Left-breast mammogram, MLO. 44-year-old patient.
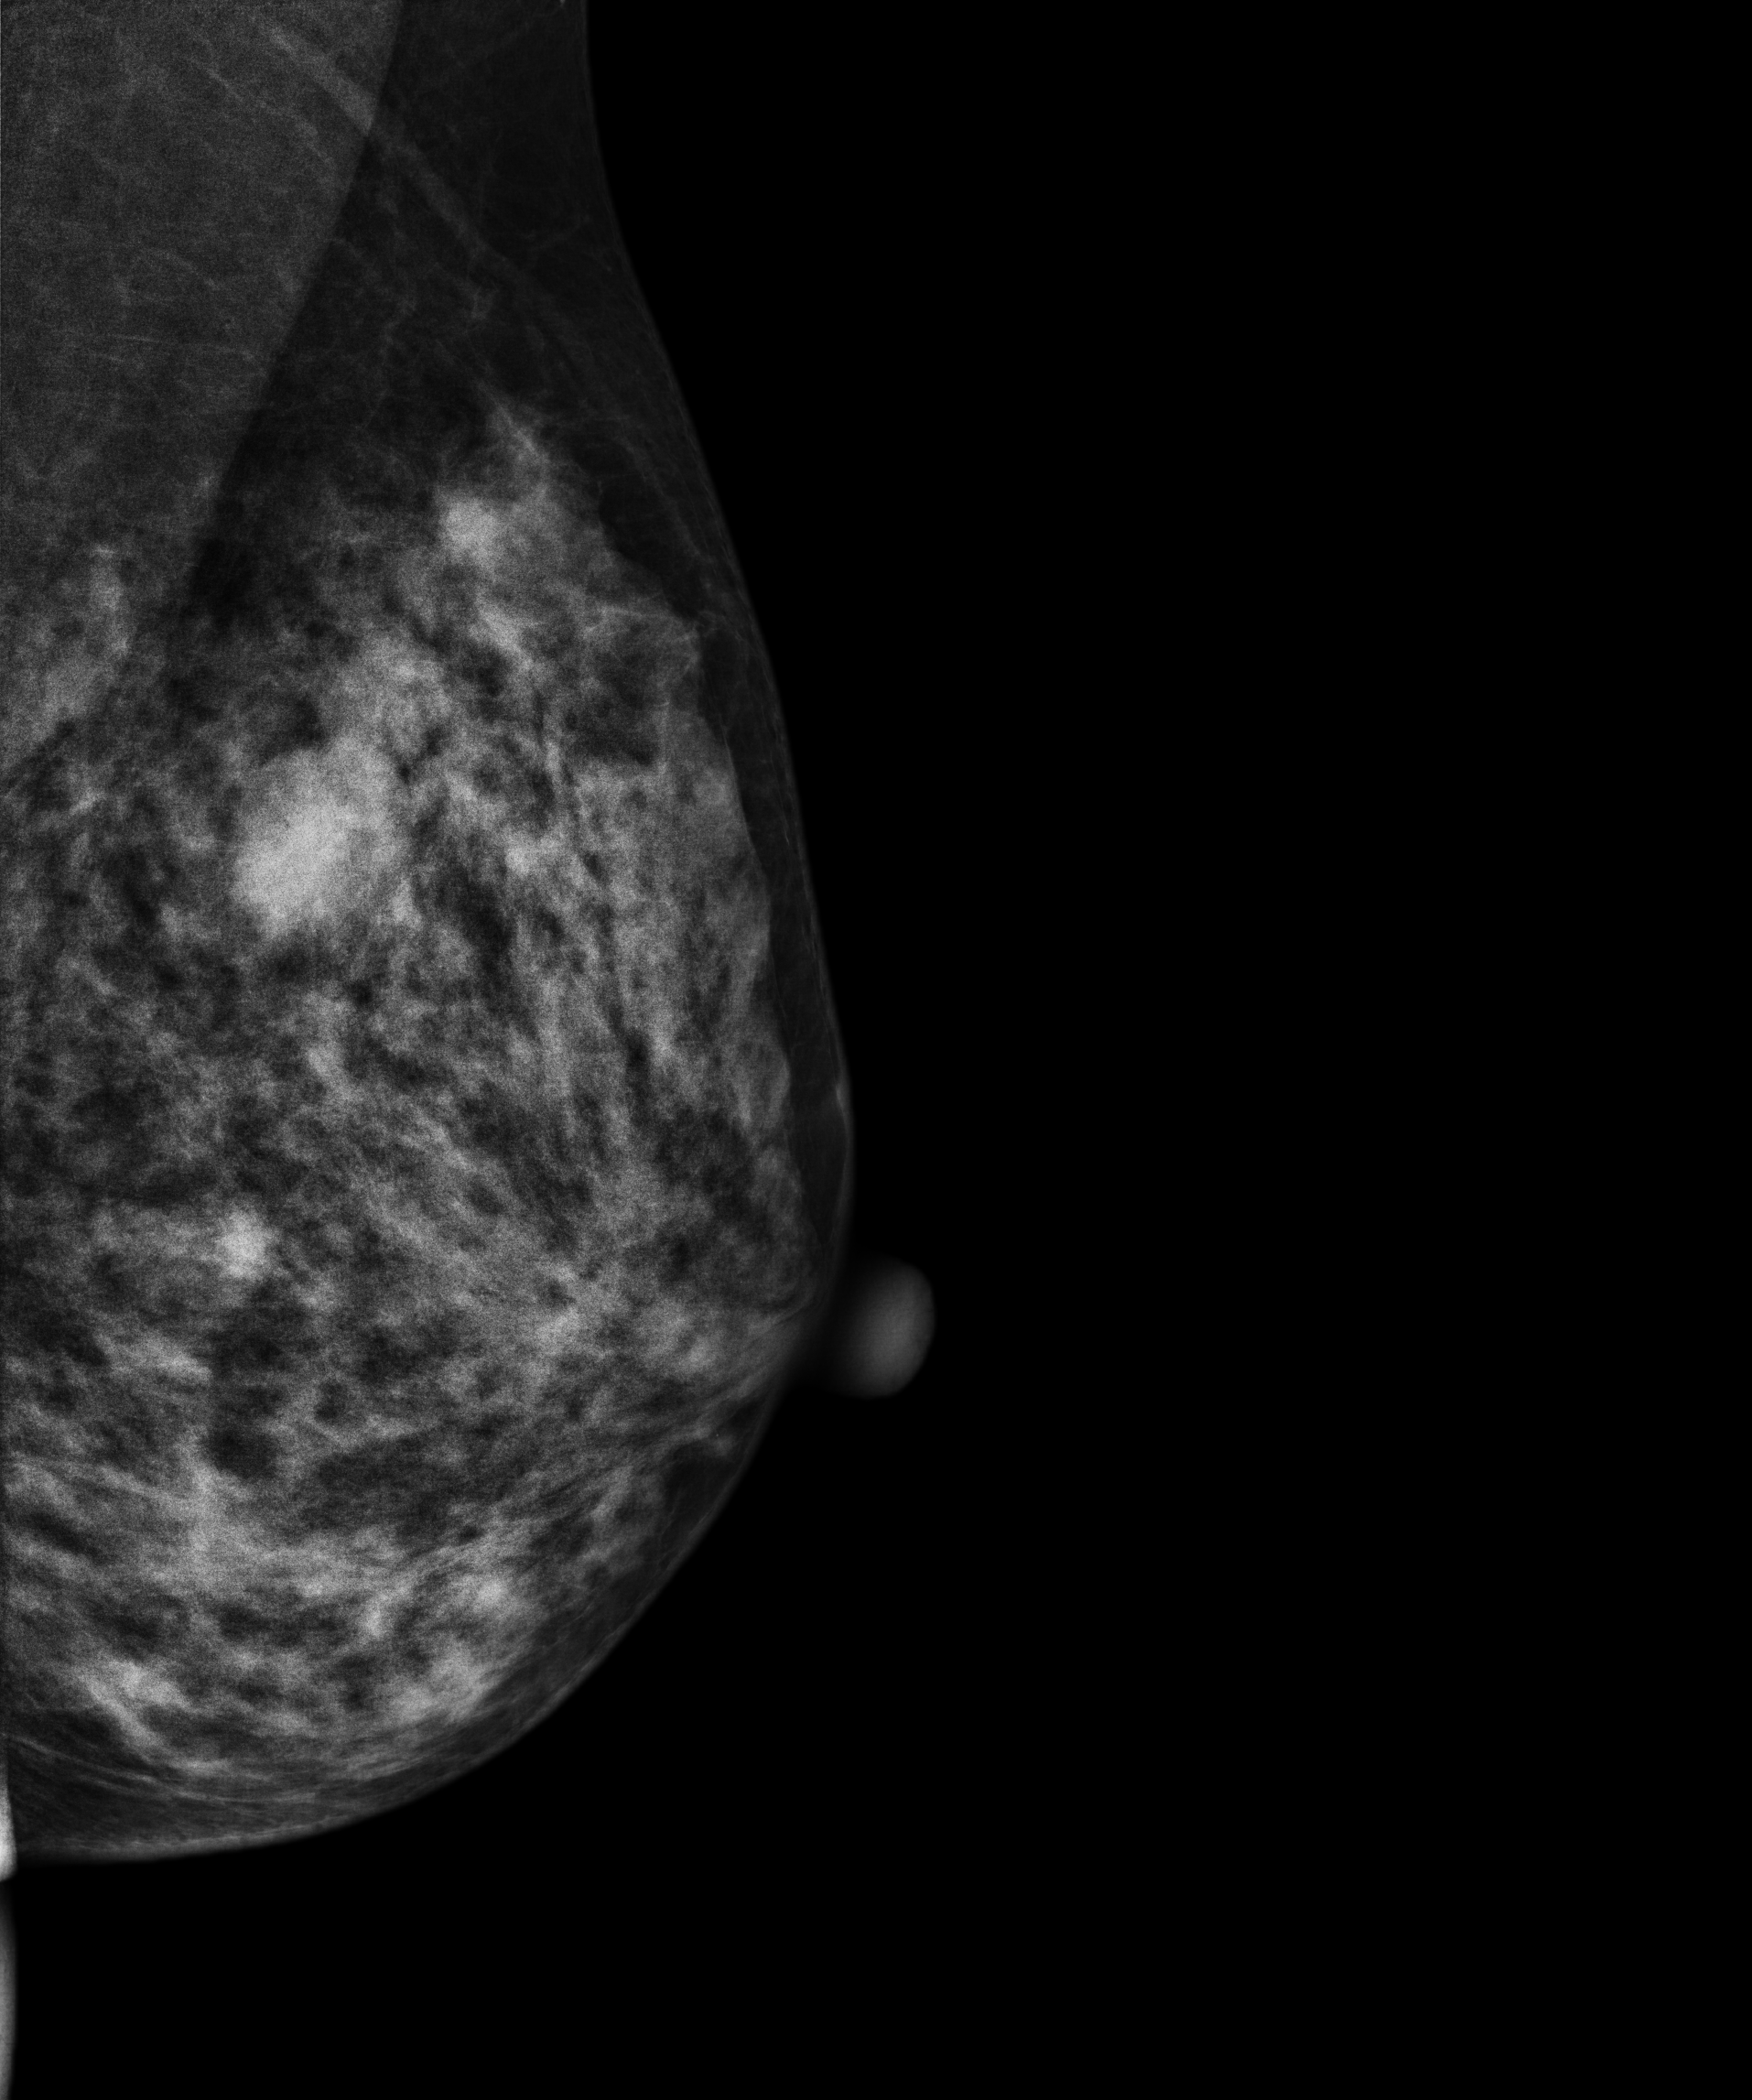
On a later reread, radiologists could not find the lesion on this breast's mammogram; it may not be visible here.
This breast has a mass, histologically confirmed benign.